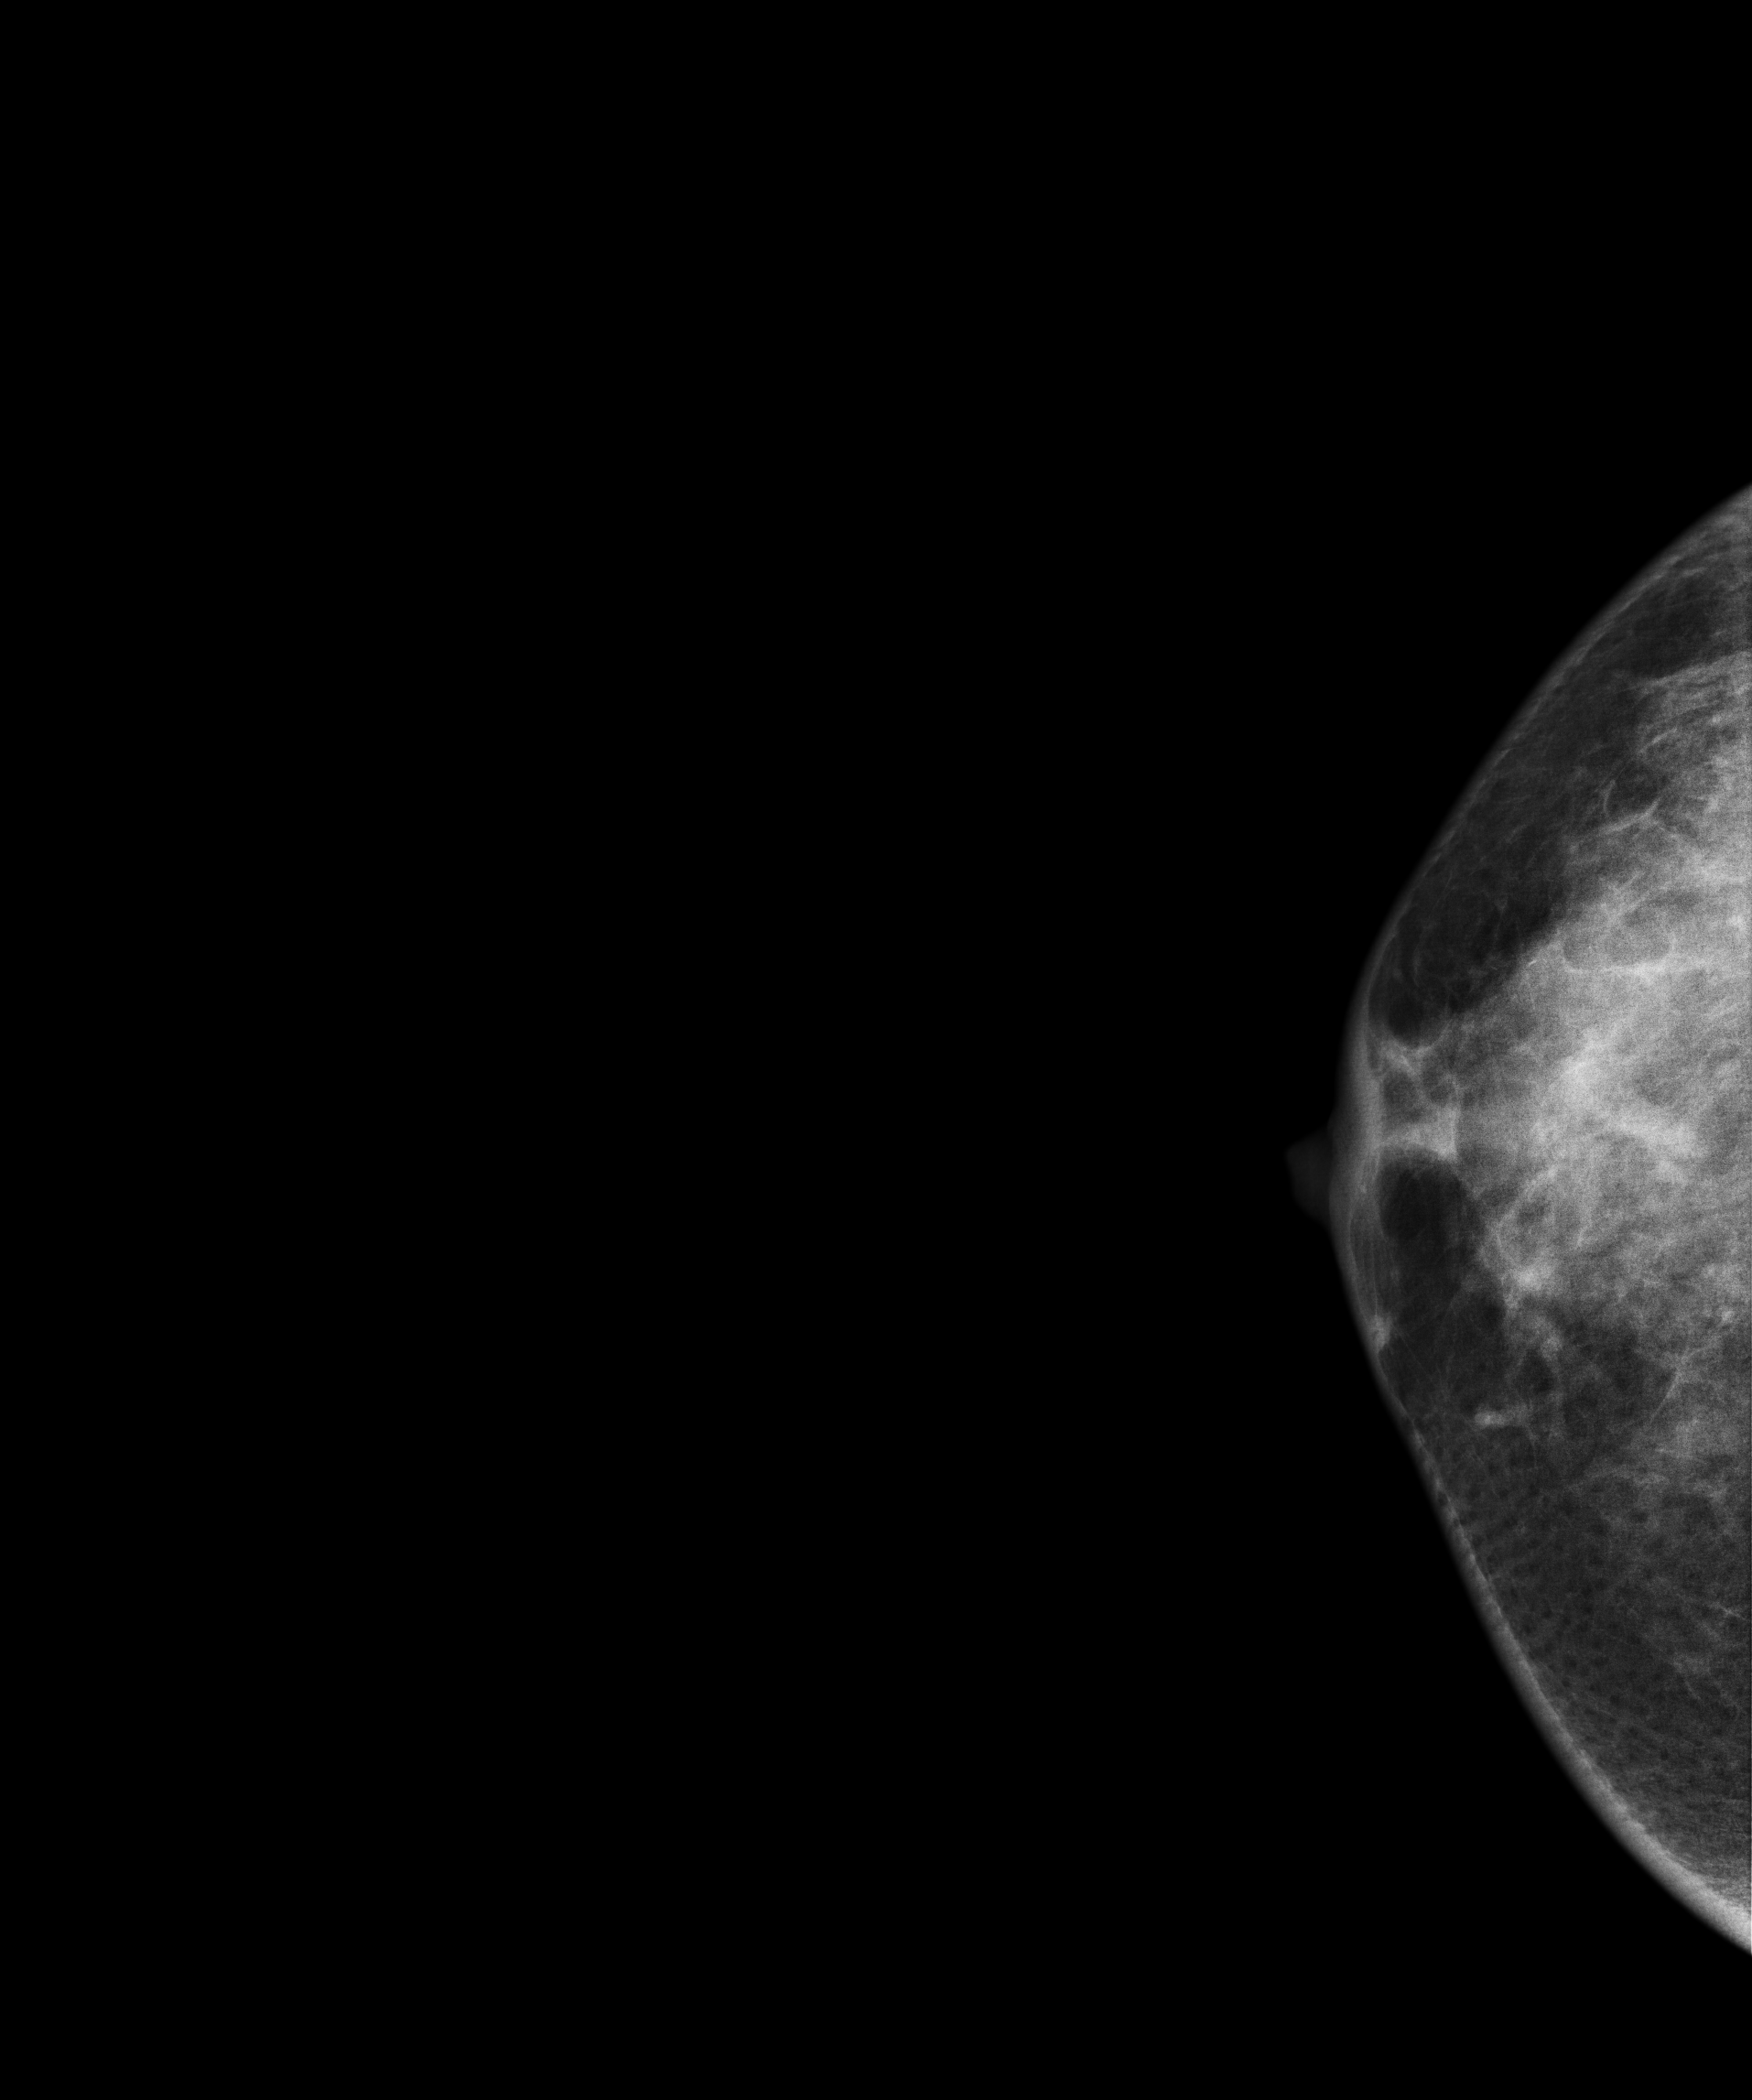
Mammogram — right cranio-caudal. 35 y/o patient.
This breast has a mass and calcifications, pathology-confirmed malignant.